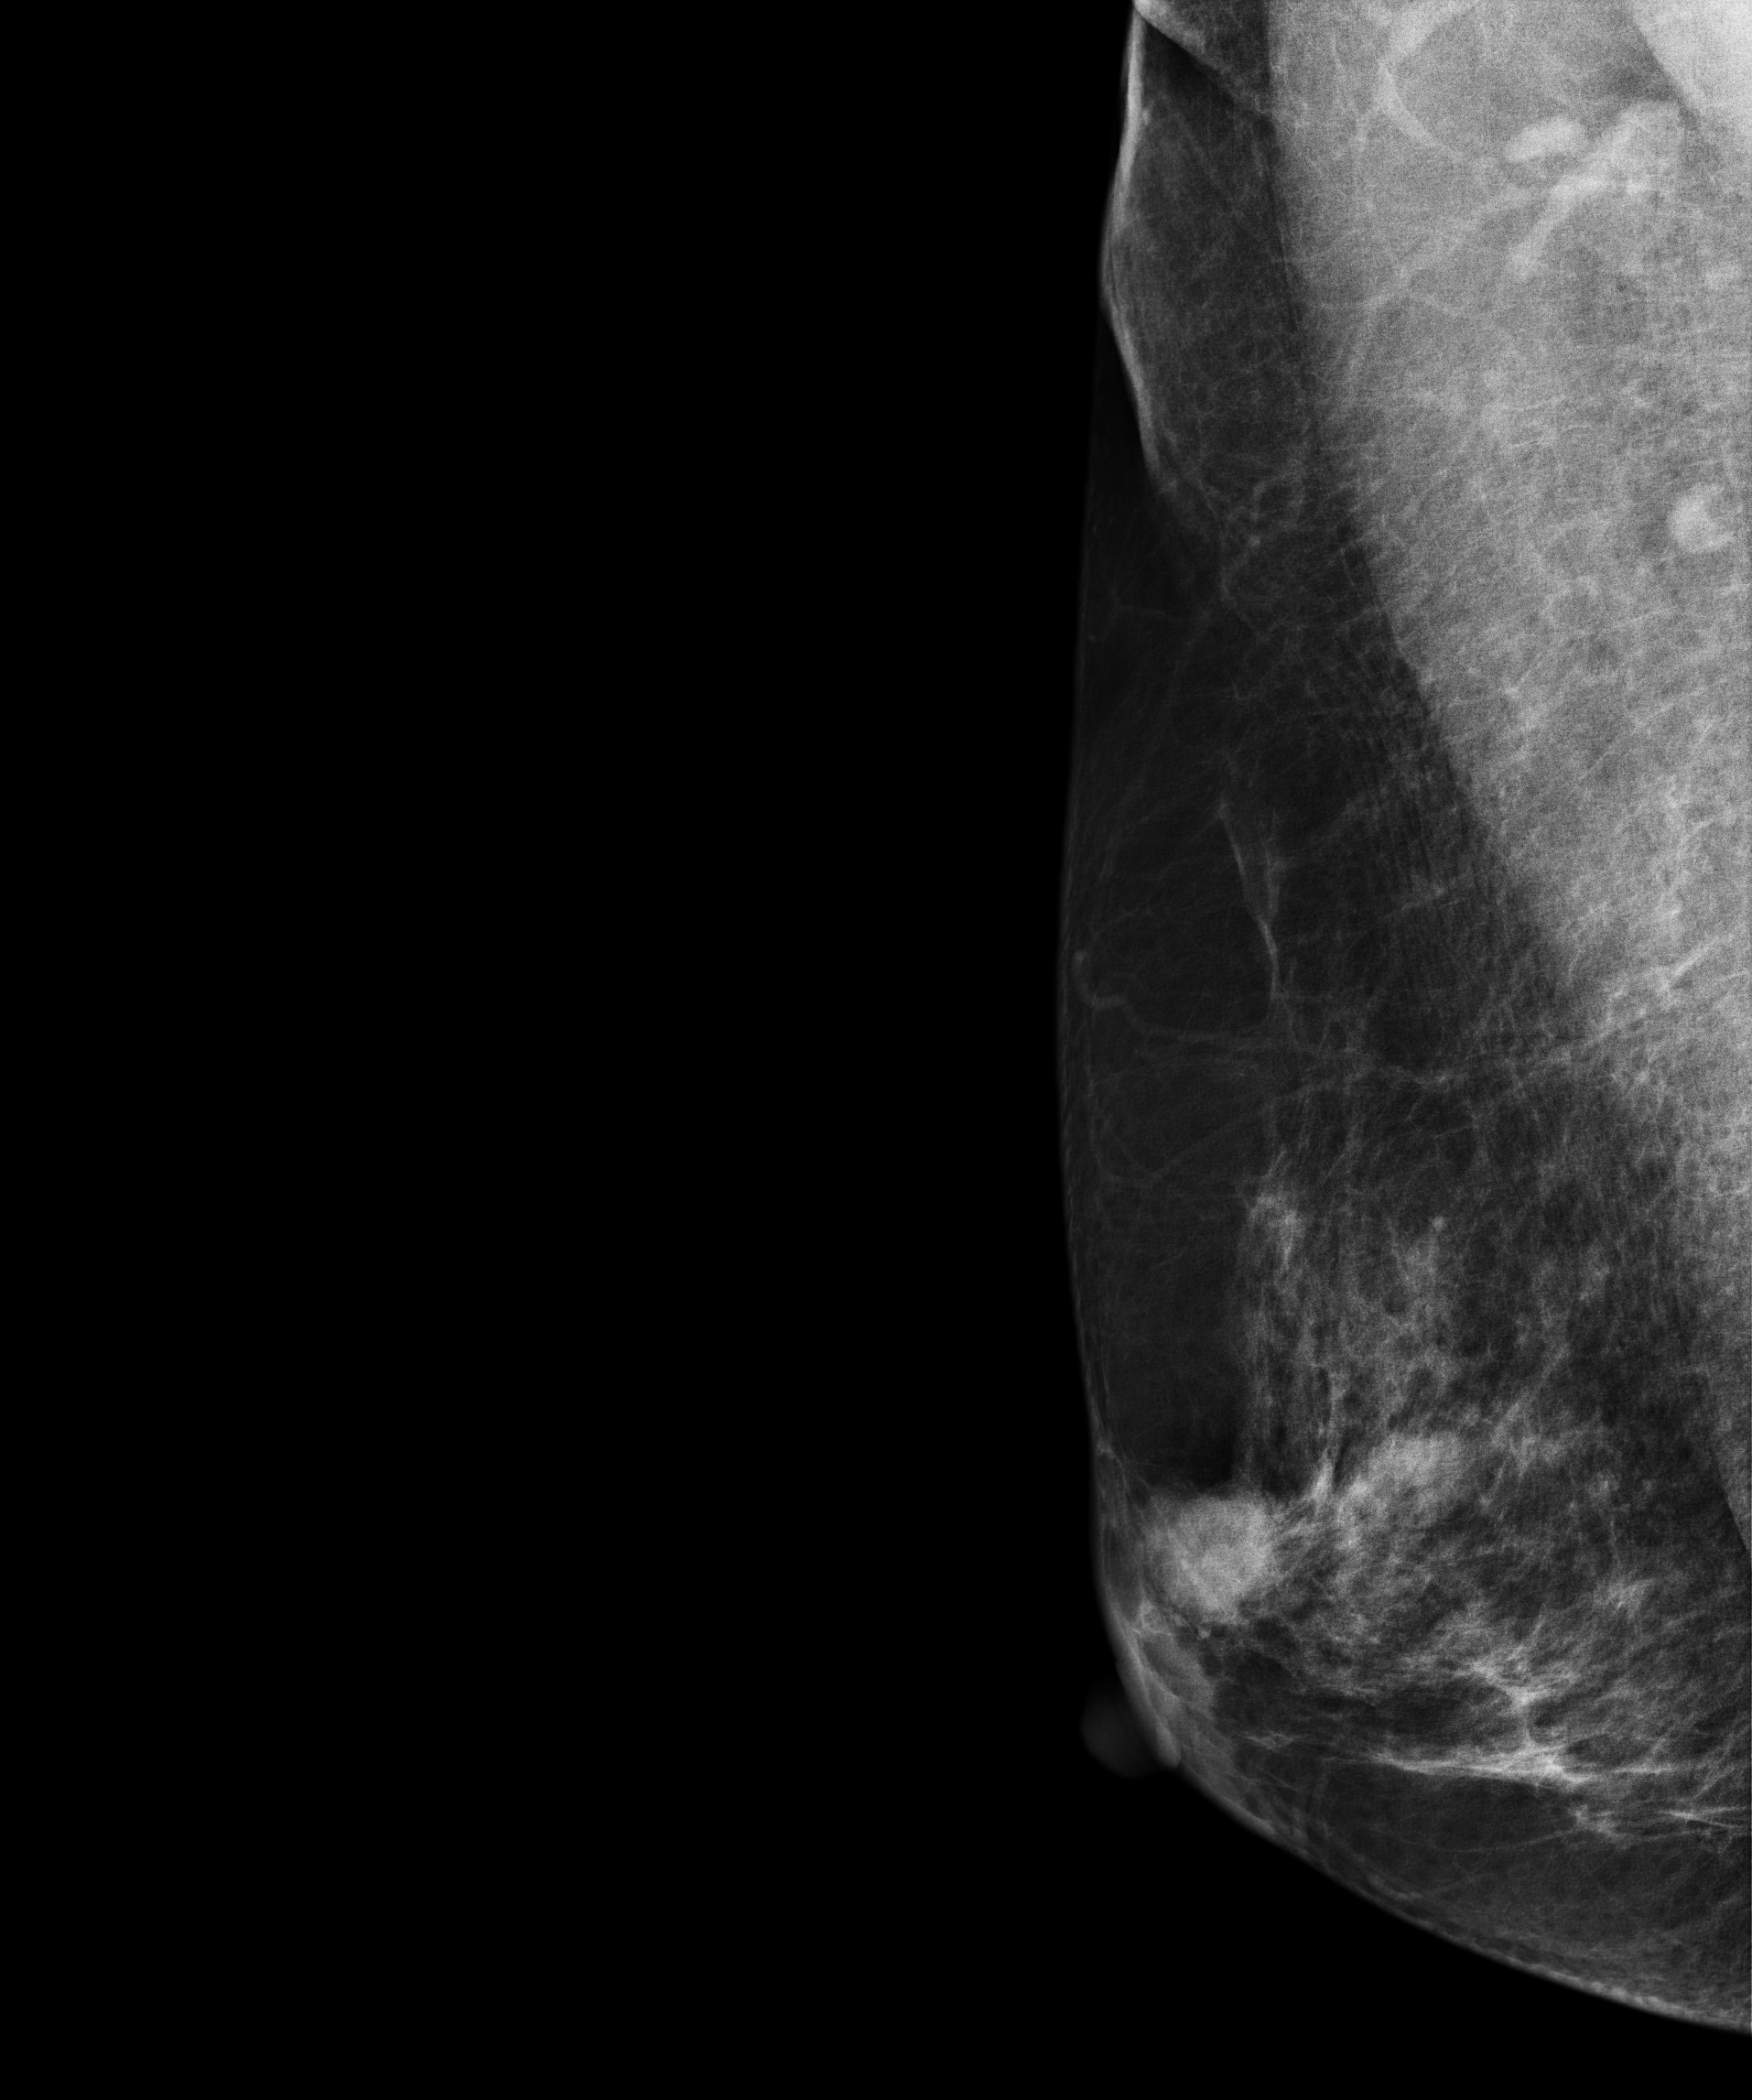
Right-breast mammogram, MLO. Patient age 62.
This breast has a mass, pathology-confirmed malignant. Molecular subtype: luminal B.